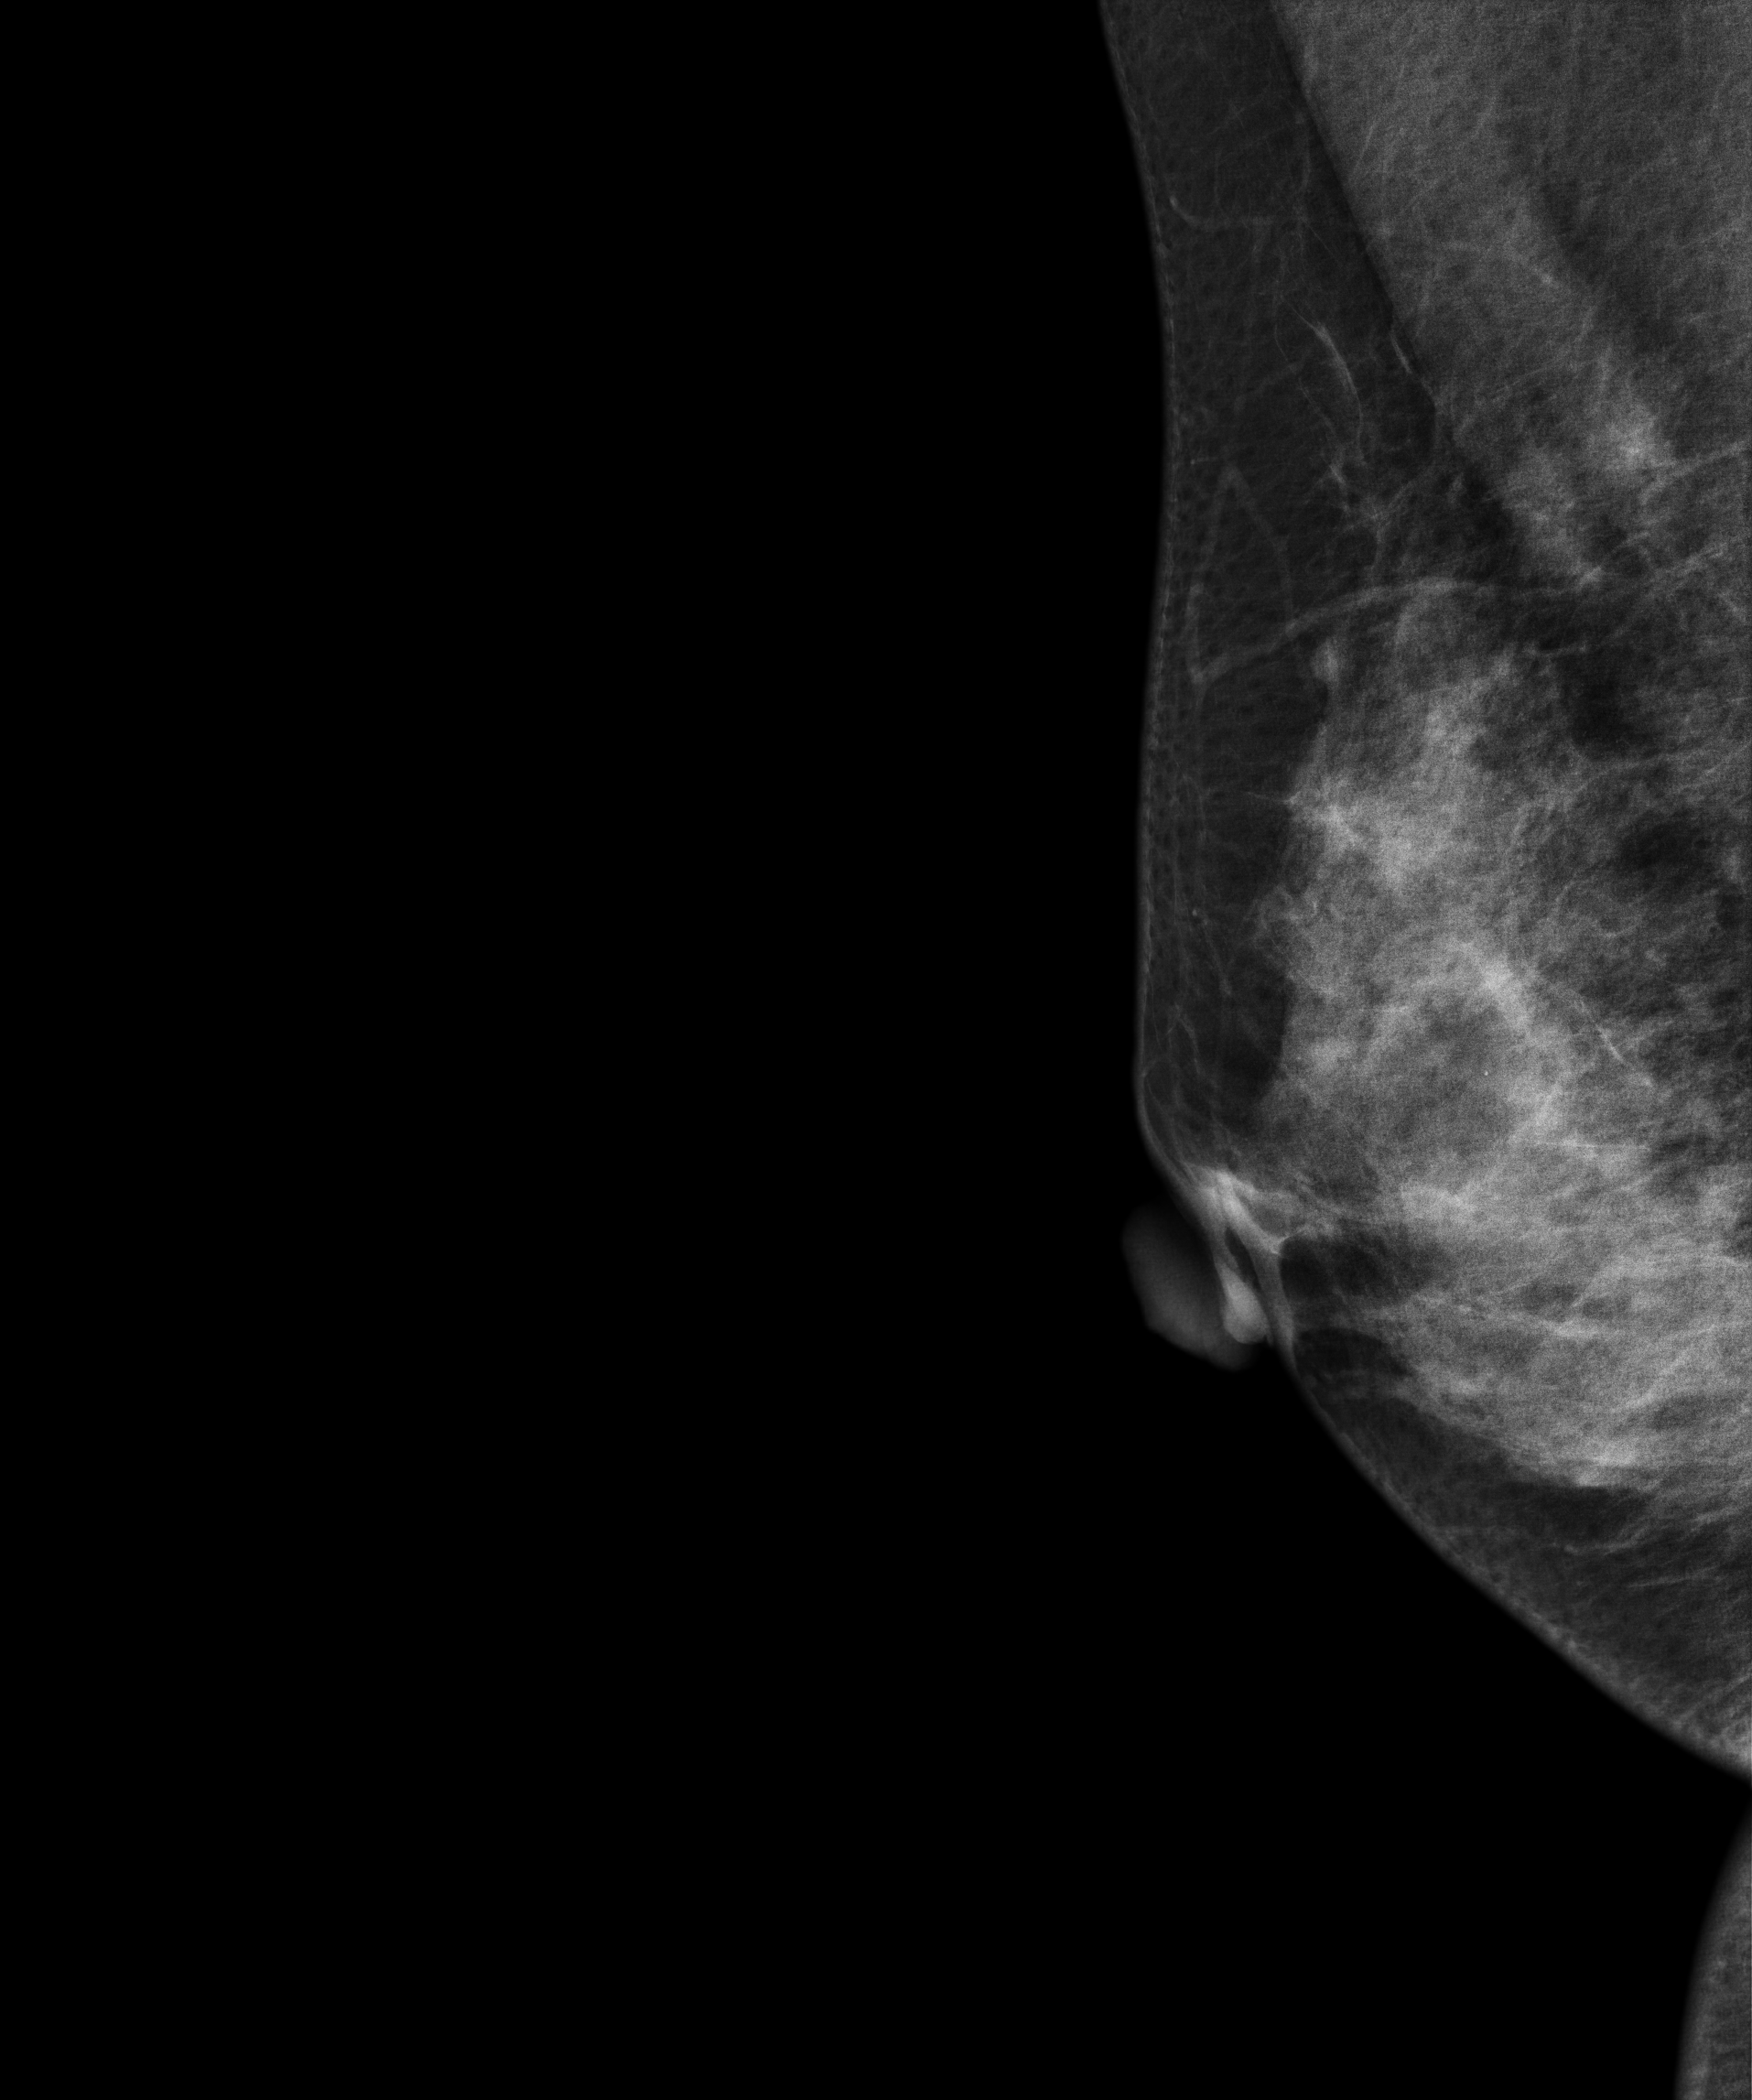
MLO mammogram of the right breast. 46-year-old patient.
Contralateral breast — no documented abnormality on this side.